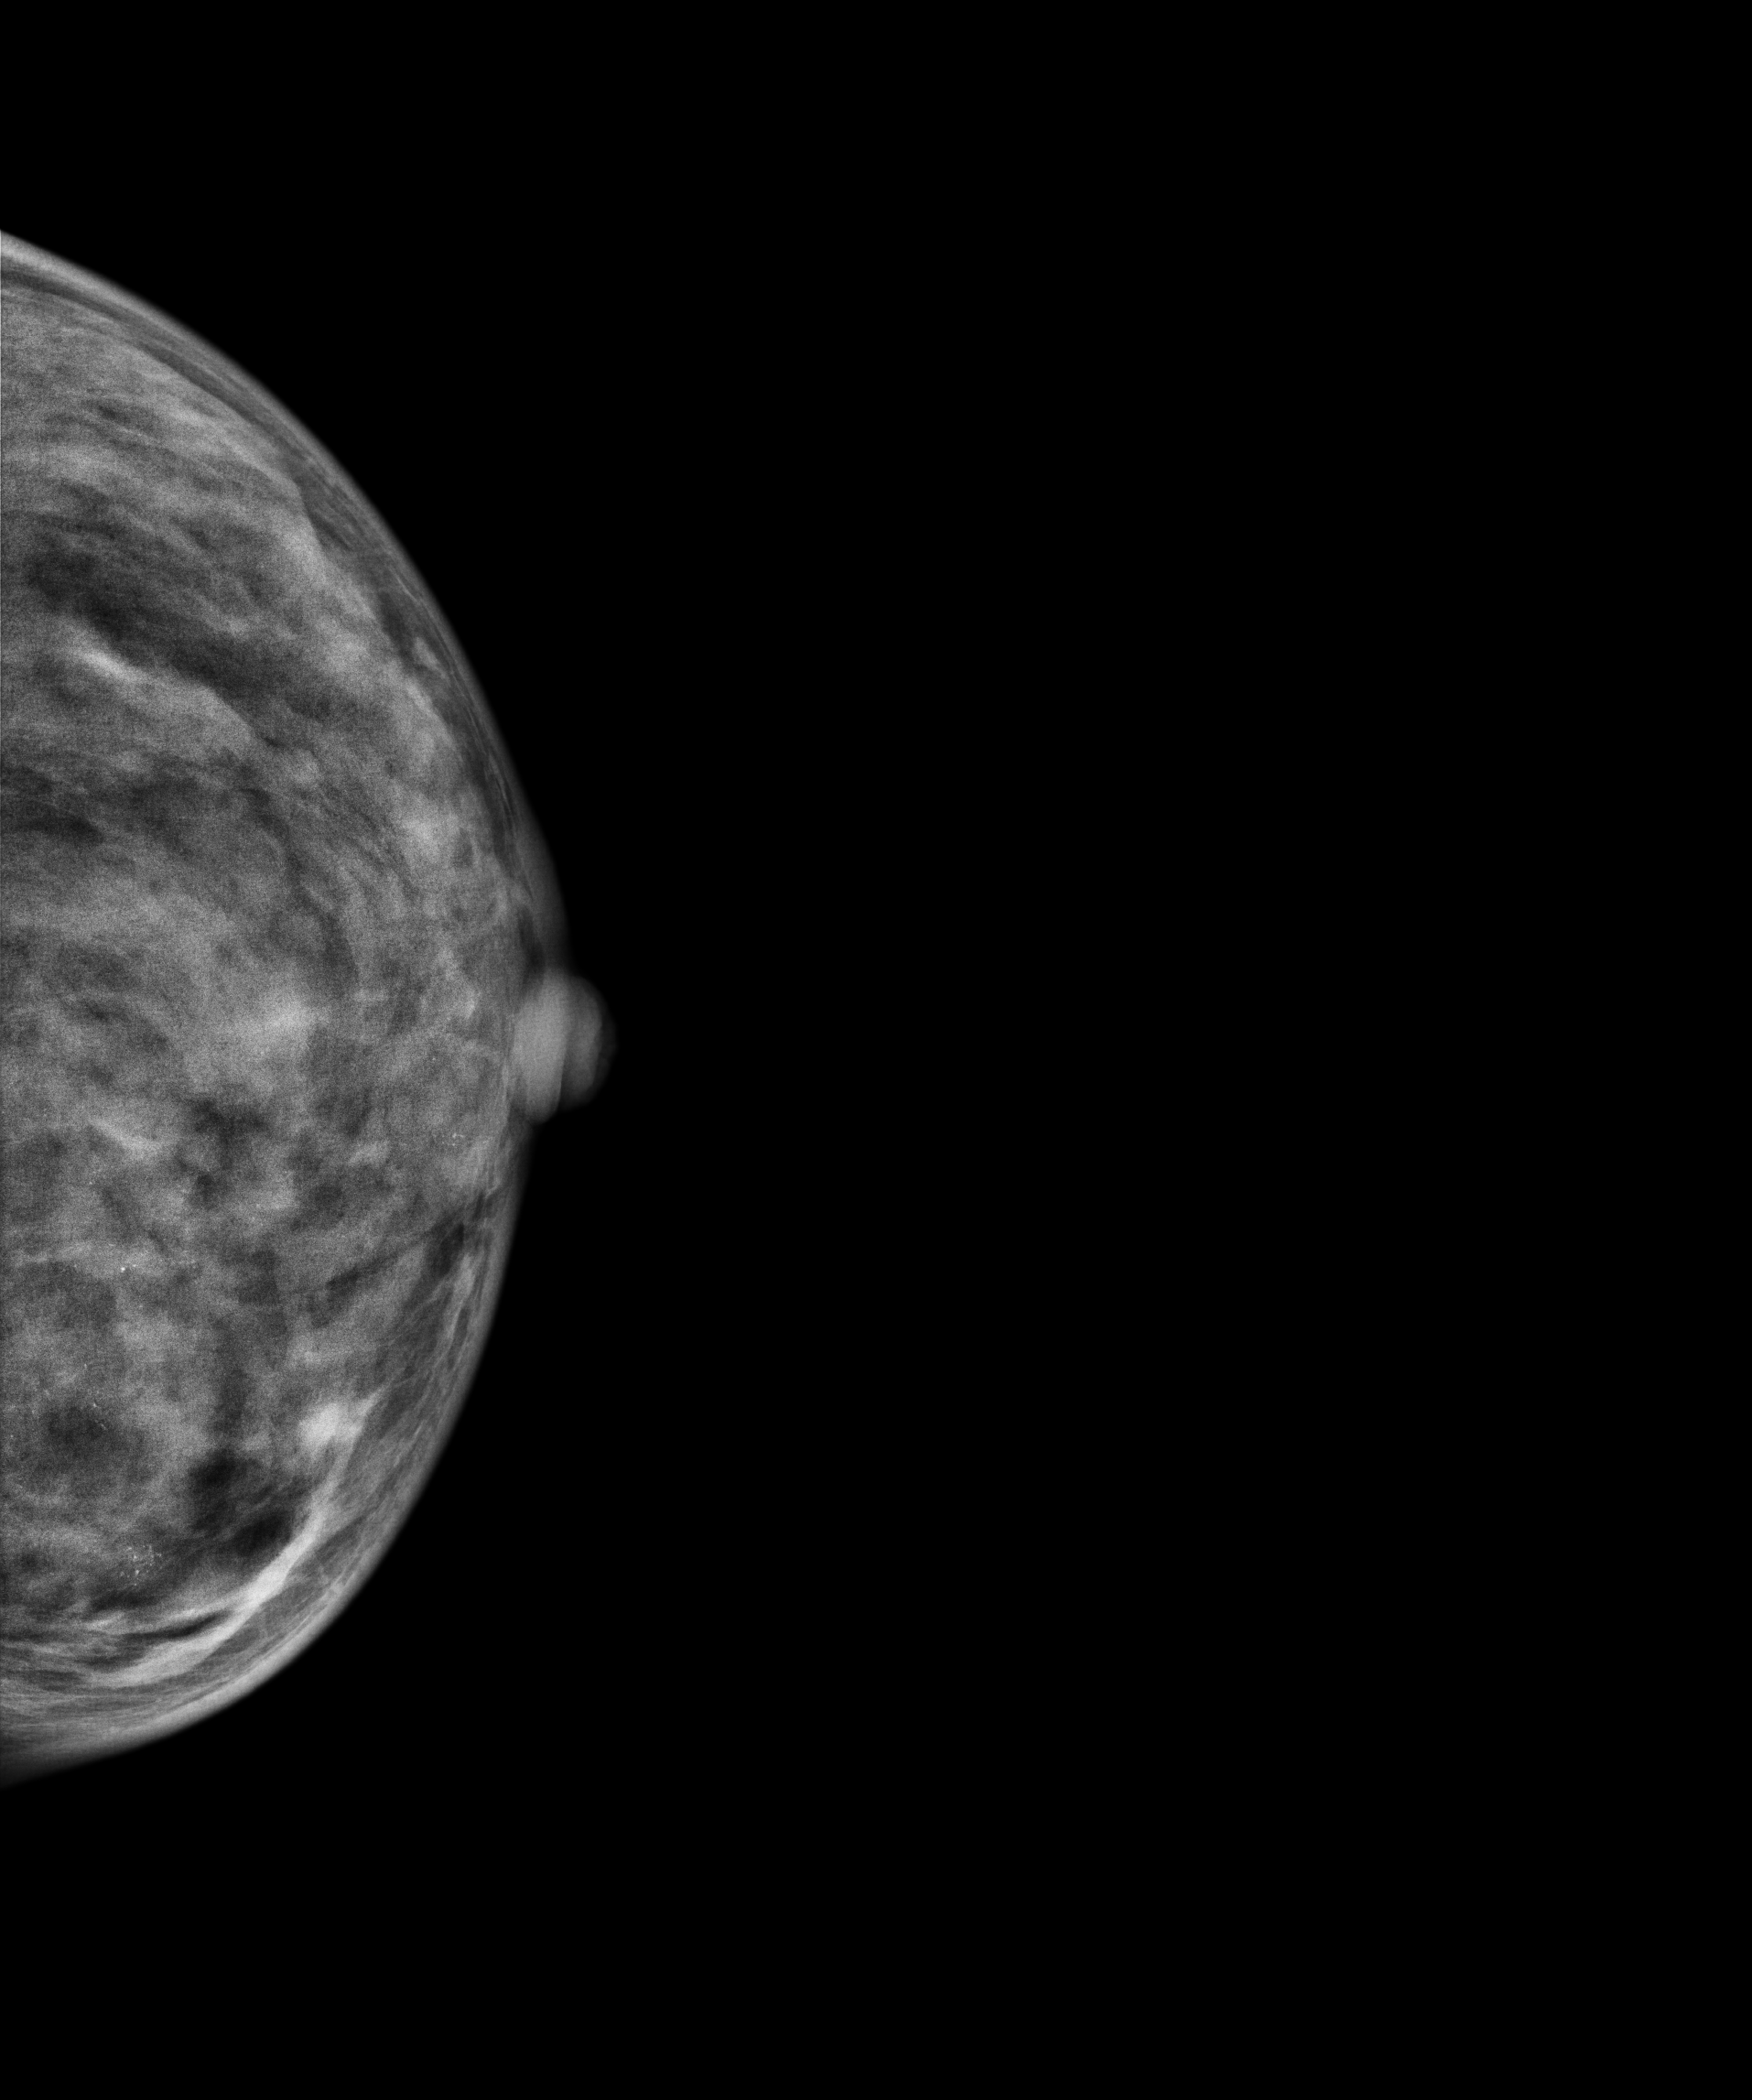
Digital mammography. Left breast, cranio-caudal projection. 41 y/o patient.
This breast has a mass and calcifications, biopsy-proven malignant.